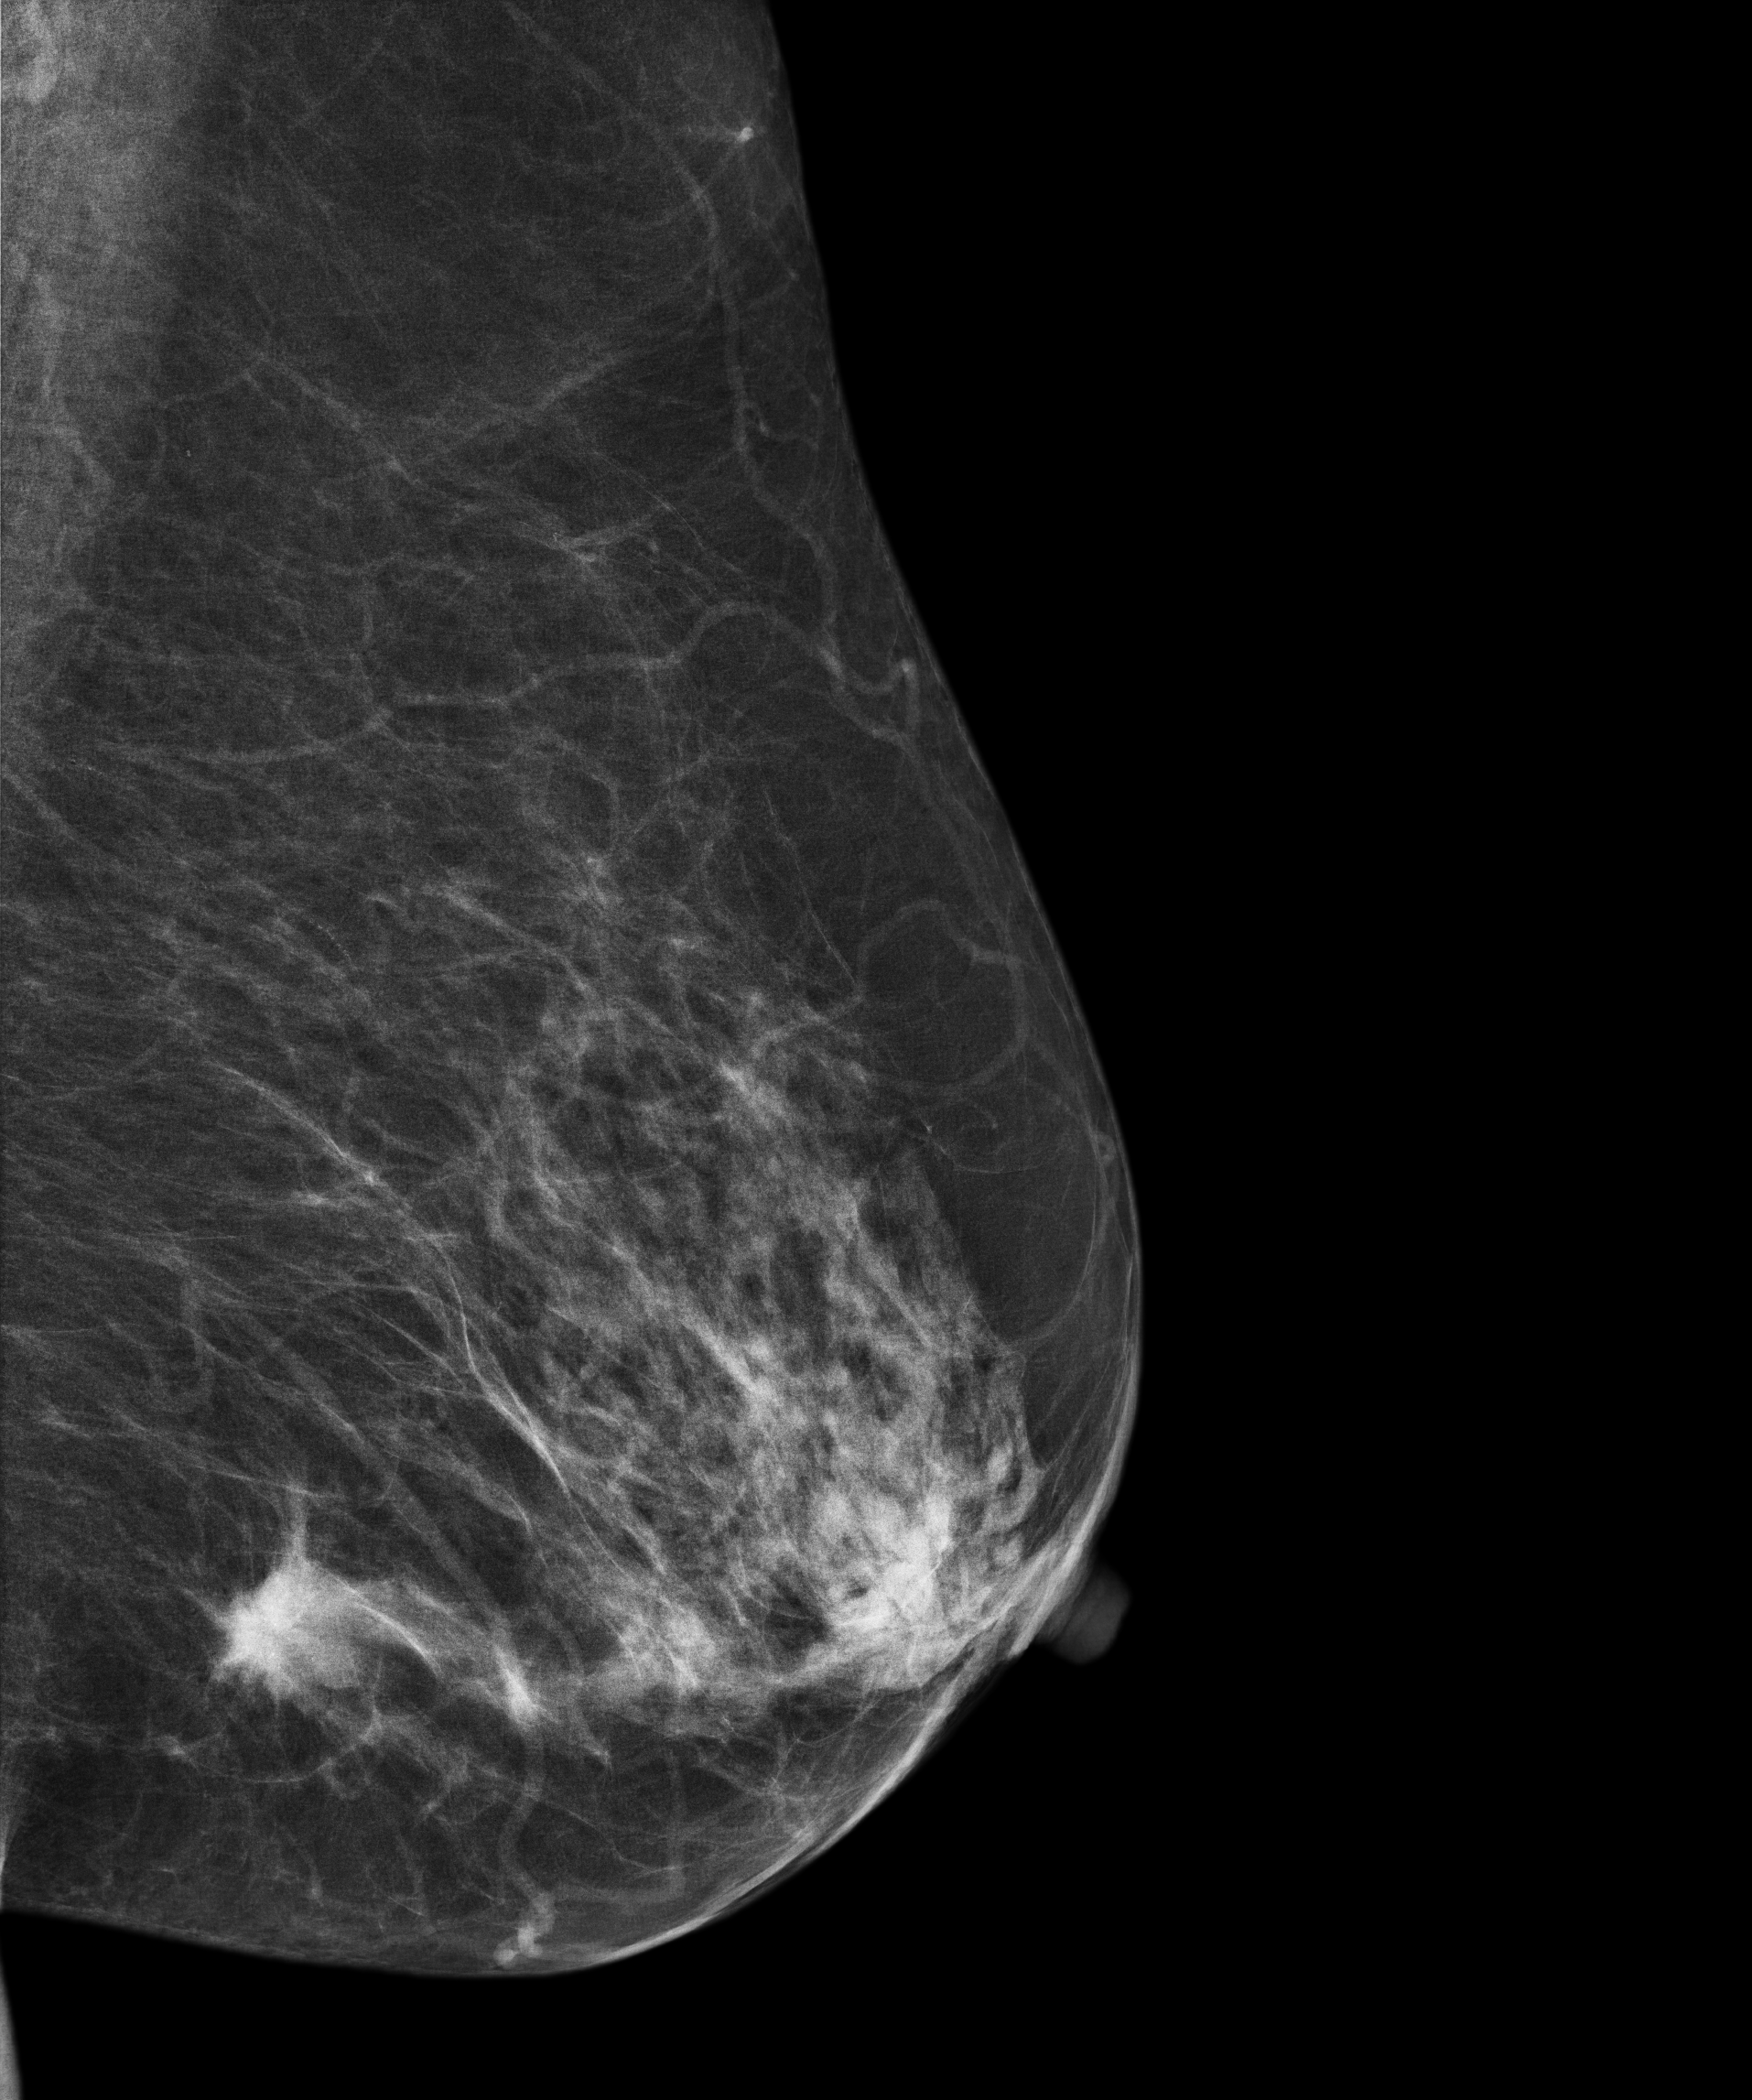
Digital mammography. Left breast, medio-lateral oblique projection. 74-year-old patient.
This breast has a mass, histologically confirmed malignant.